Mammogram — right medio-lateral oblique. Patient age 38.
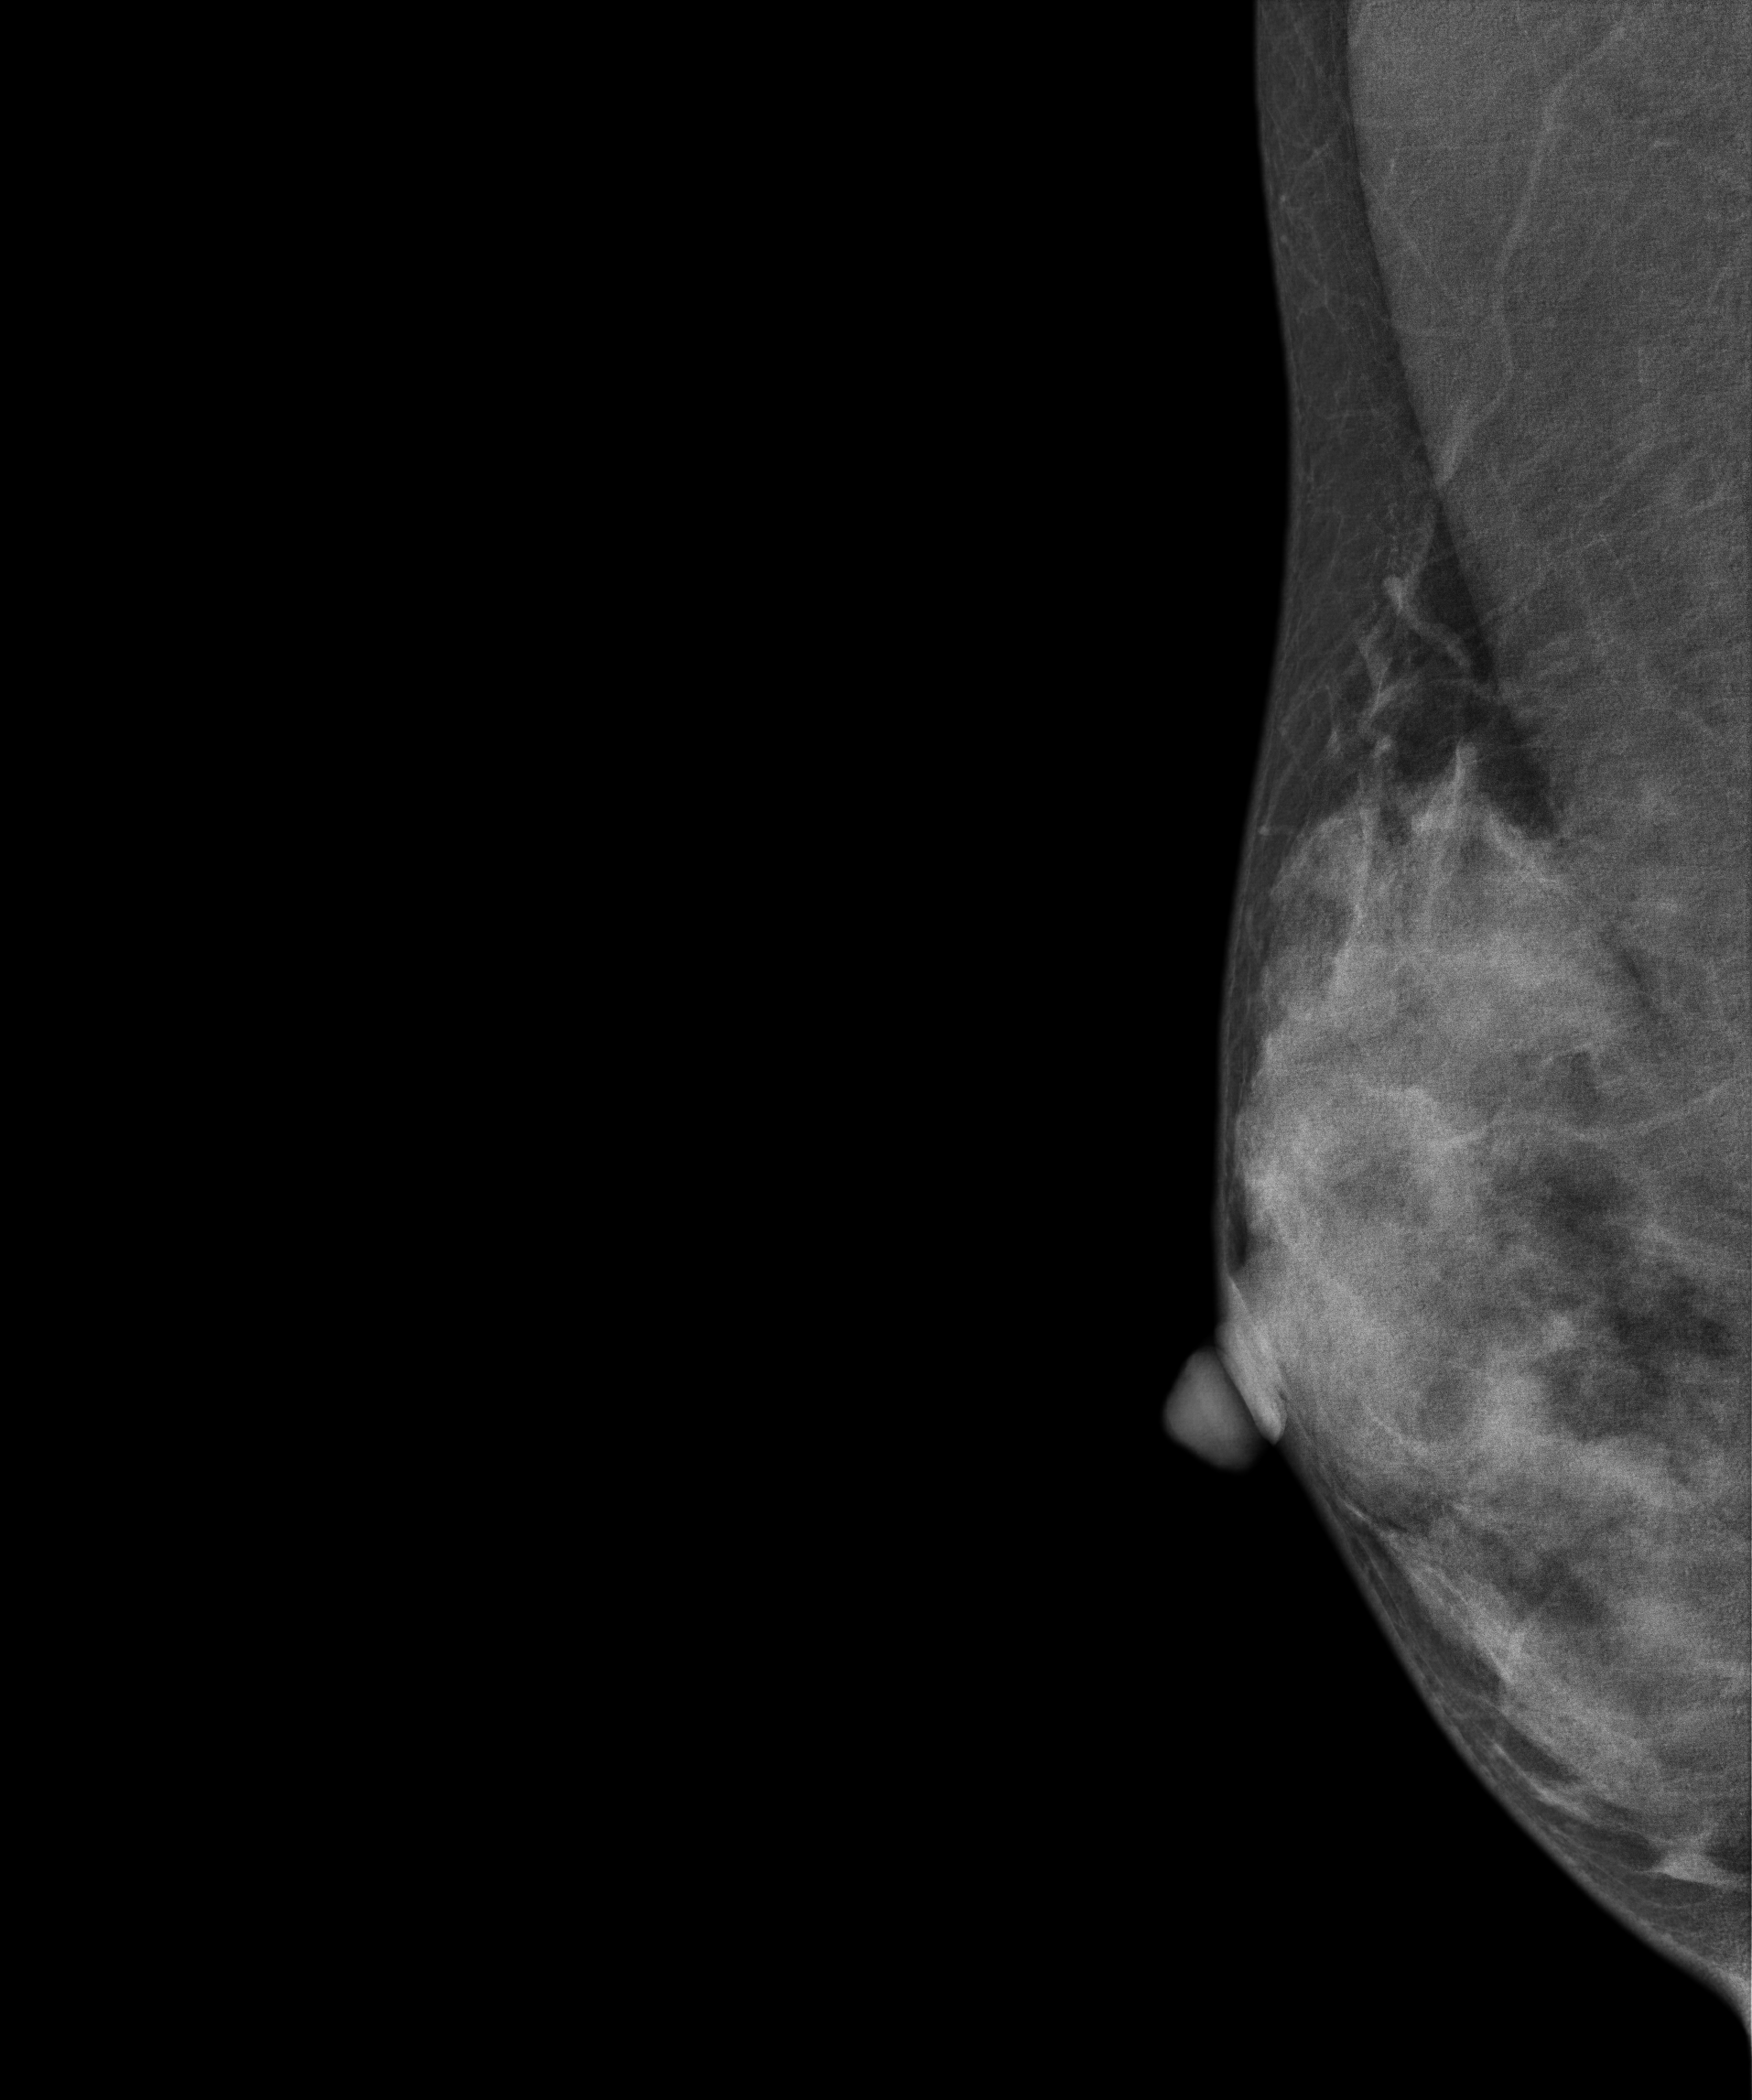
Contralateral breast — no documented abnormality on this side.